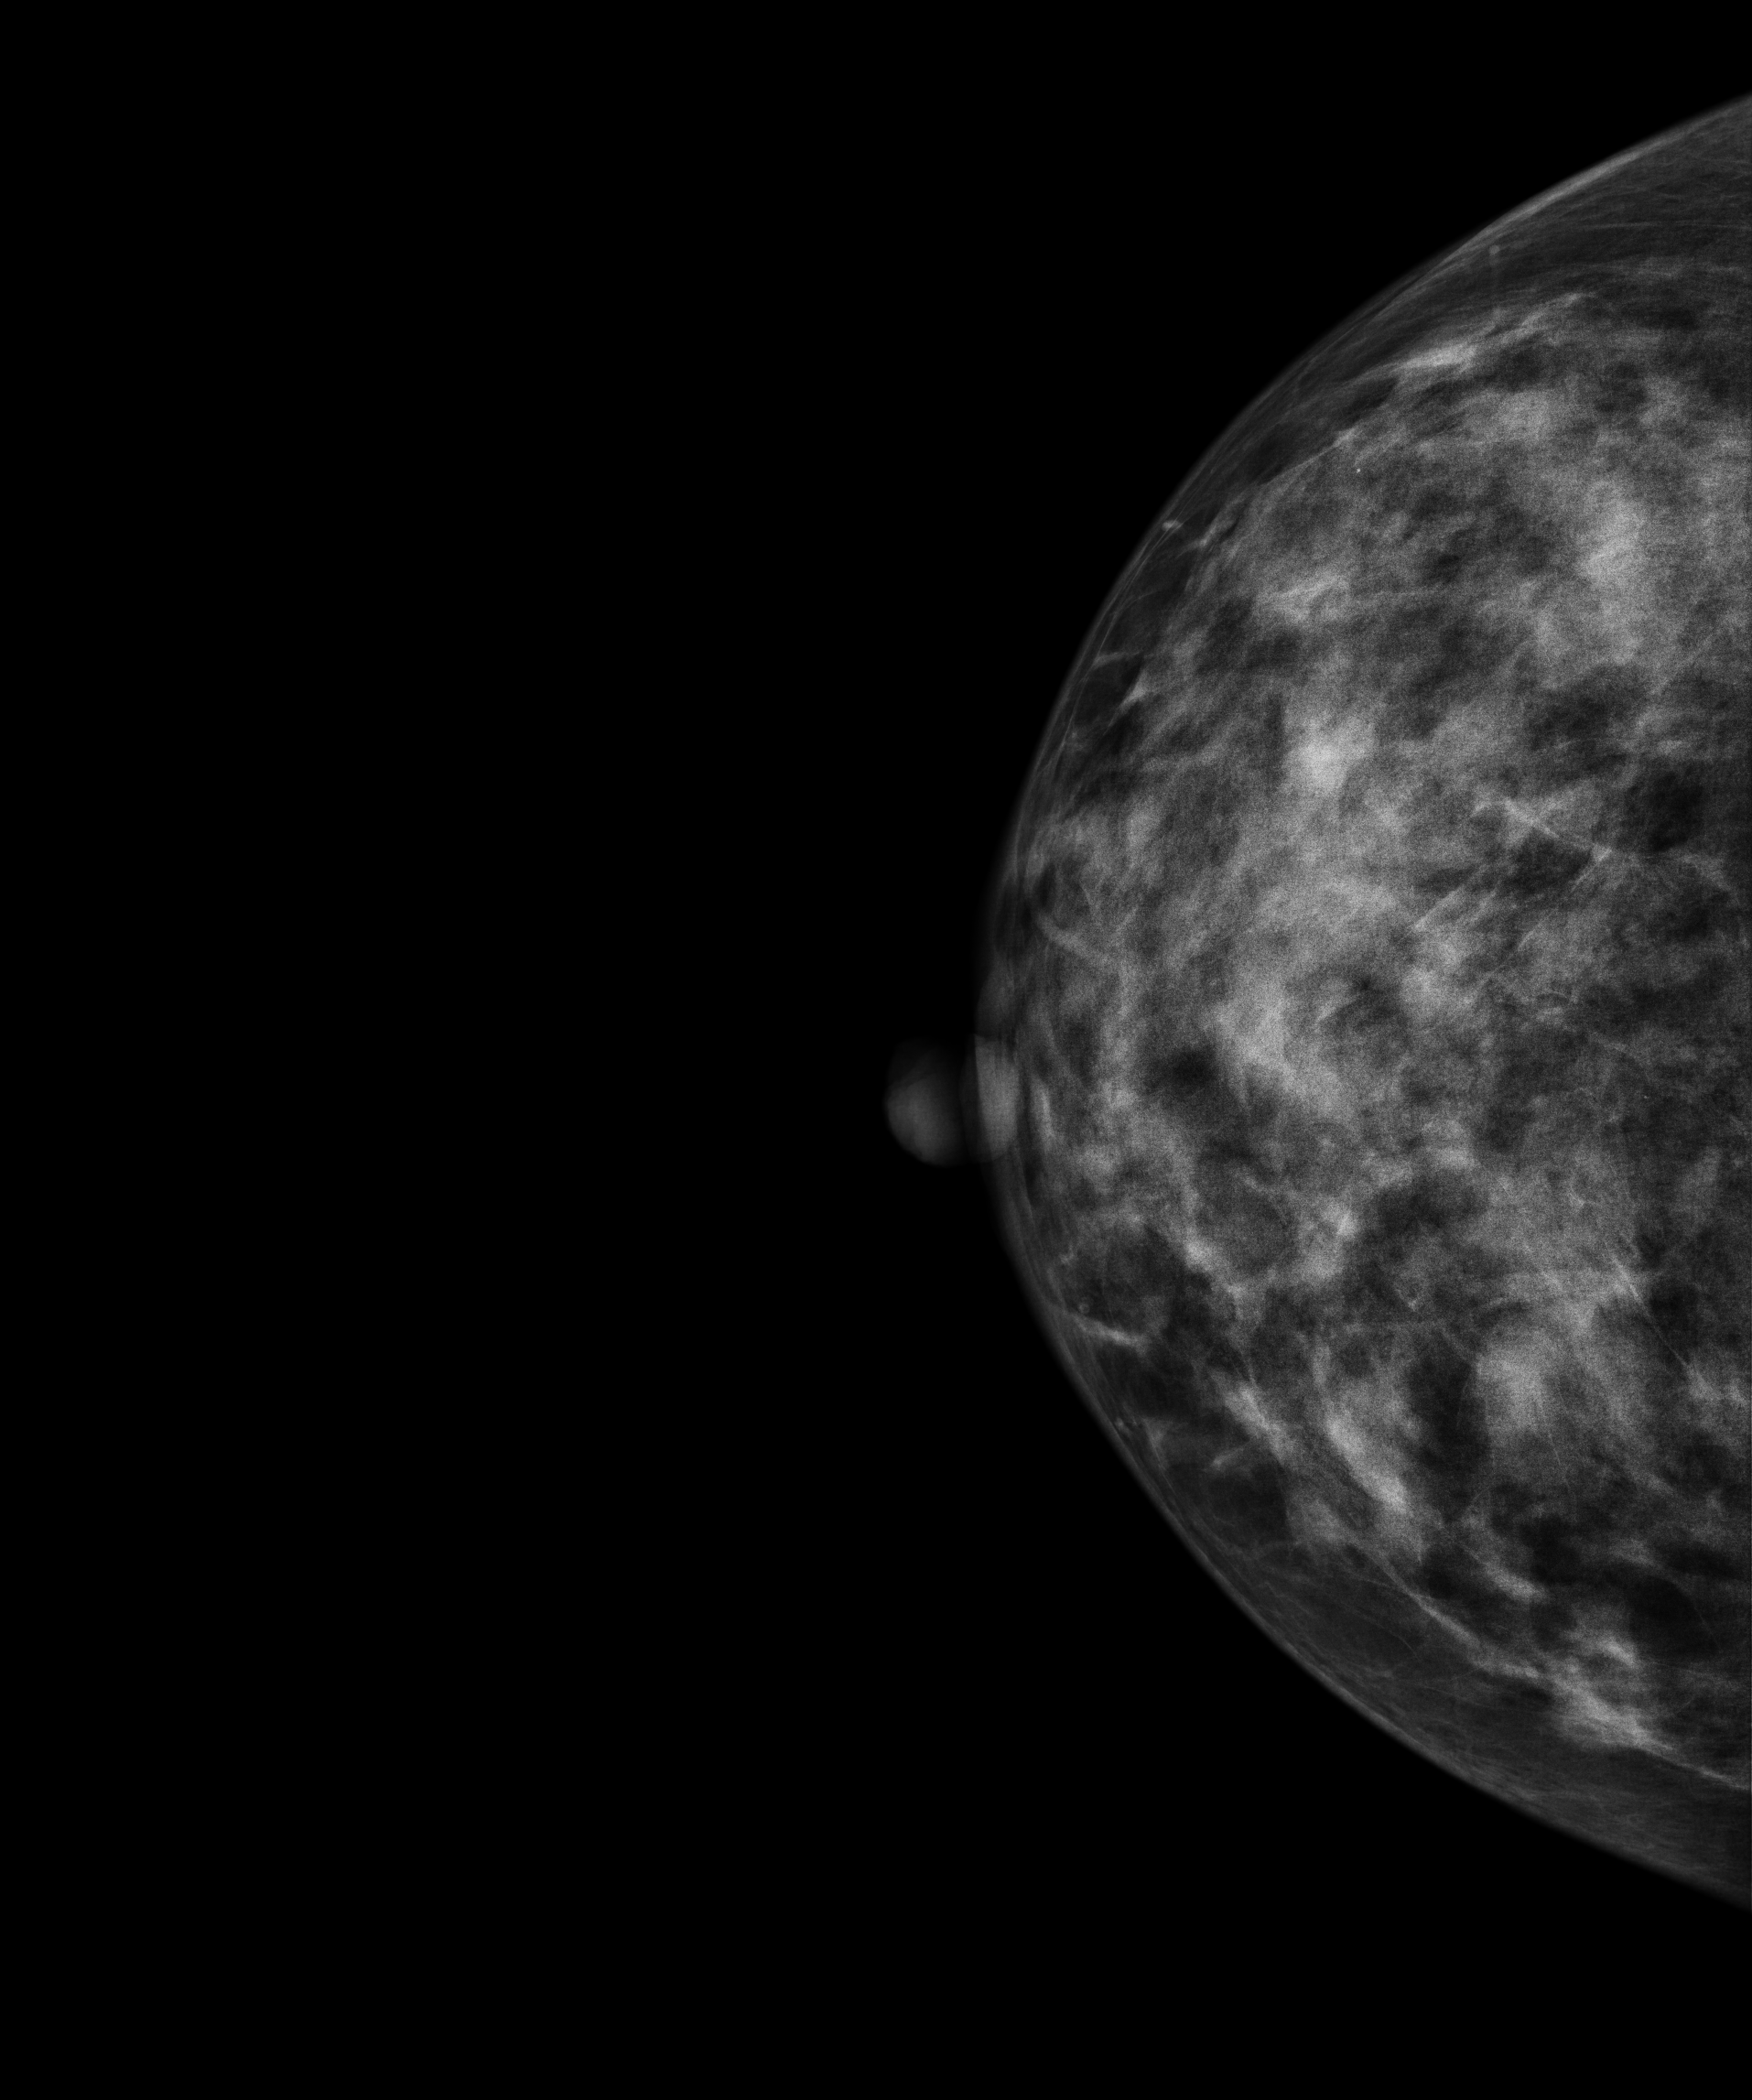
Digital mammography. Right breast, cranio-caudal projection. 48 y/o patient.
Contralateral breast — no documented abnormality on this side.